Left-breast mammogram, CC. 27-year-old patient.
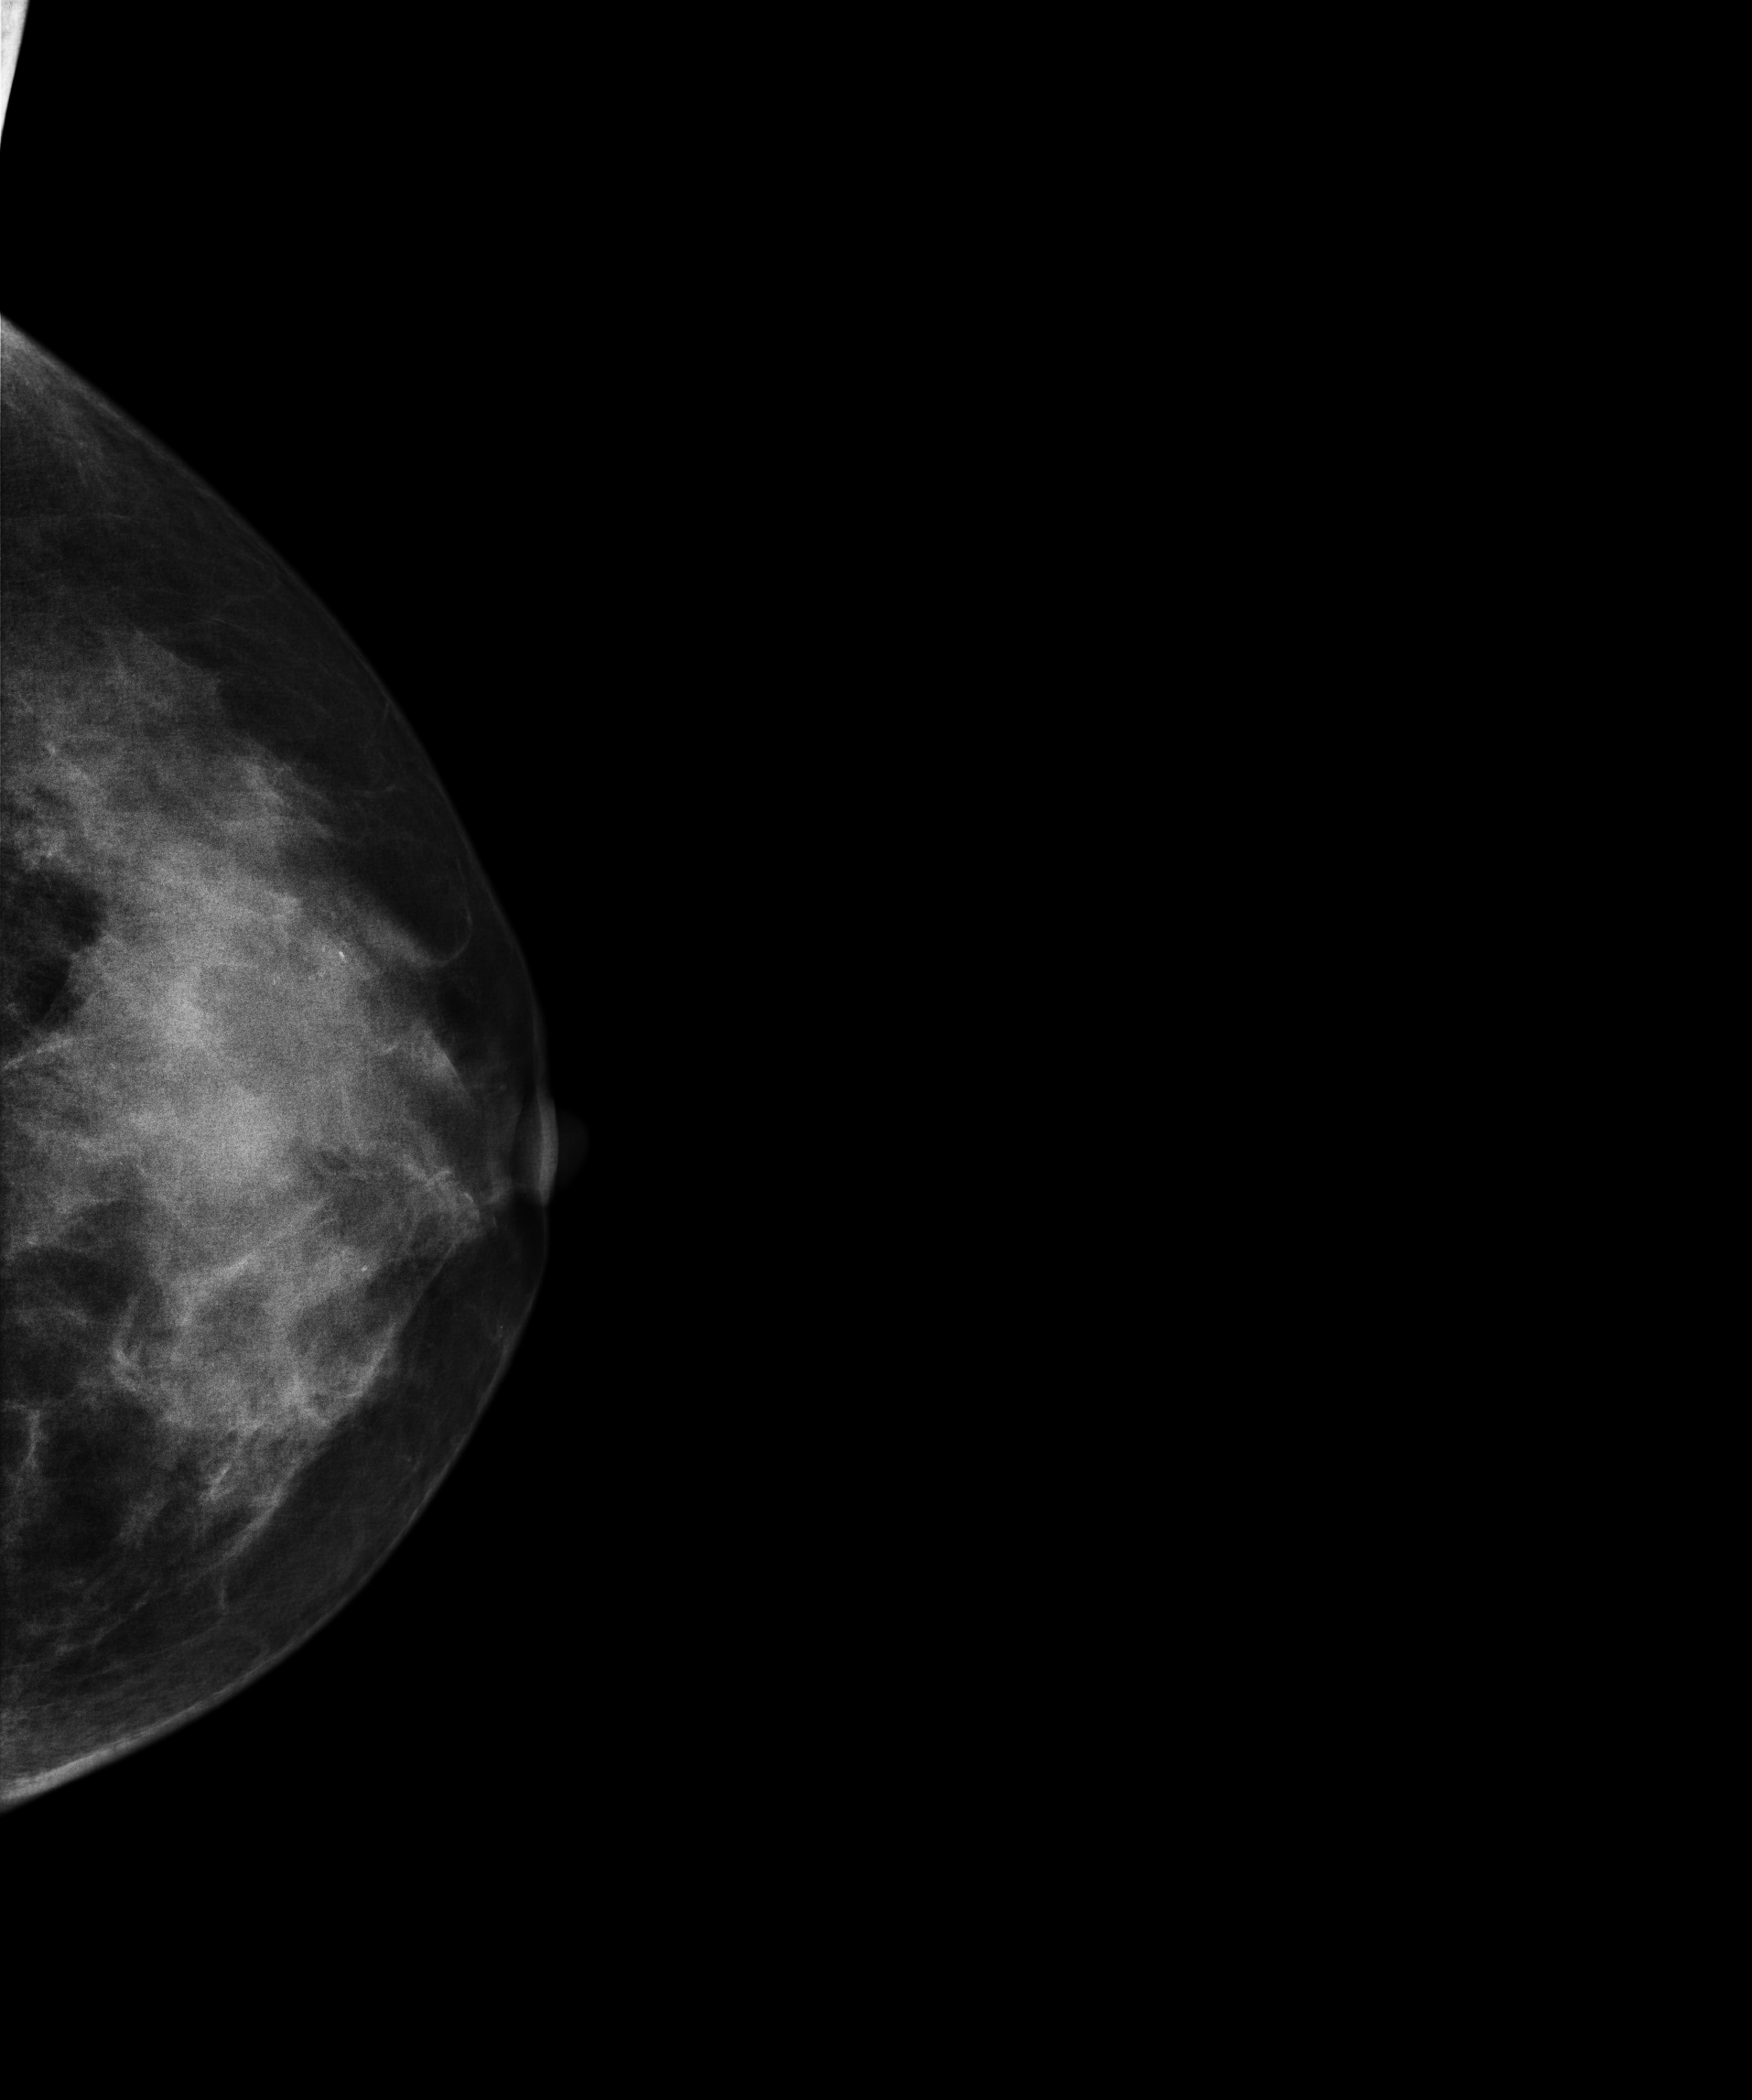
This breast has calcifications, histologically confirmed benign.